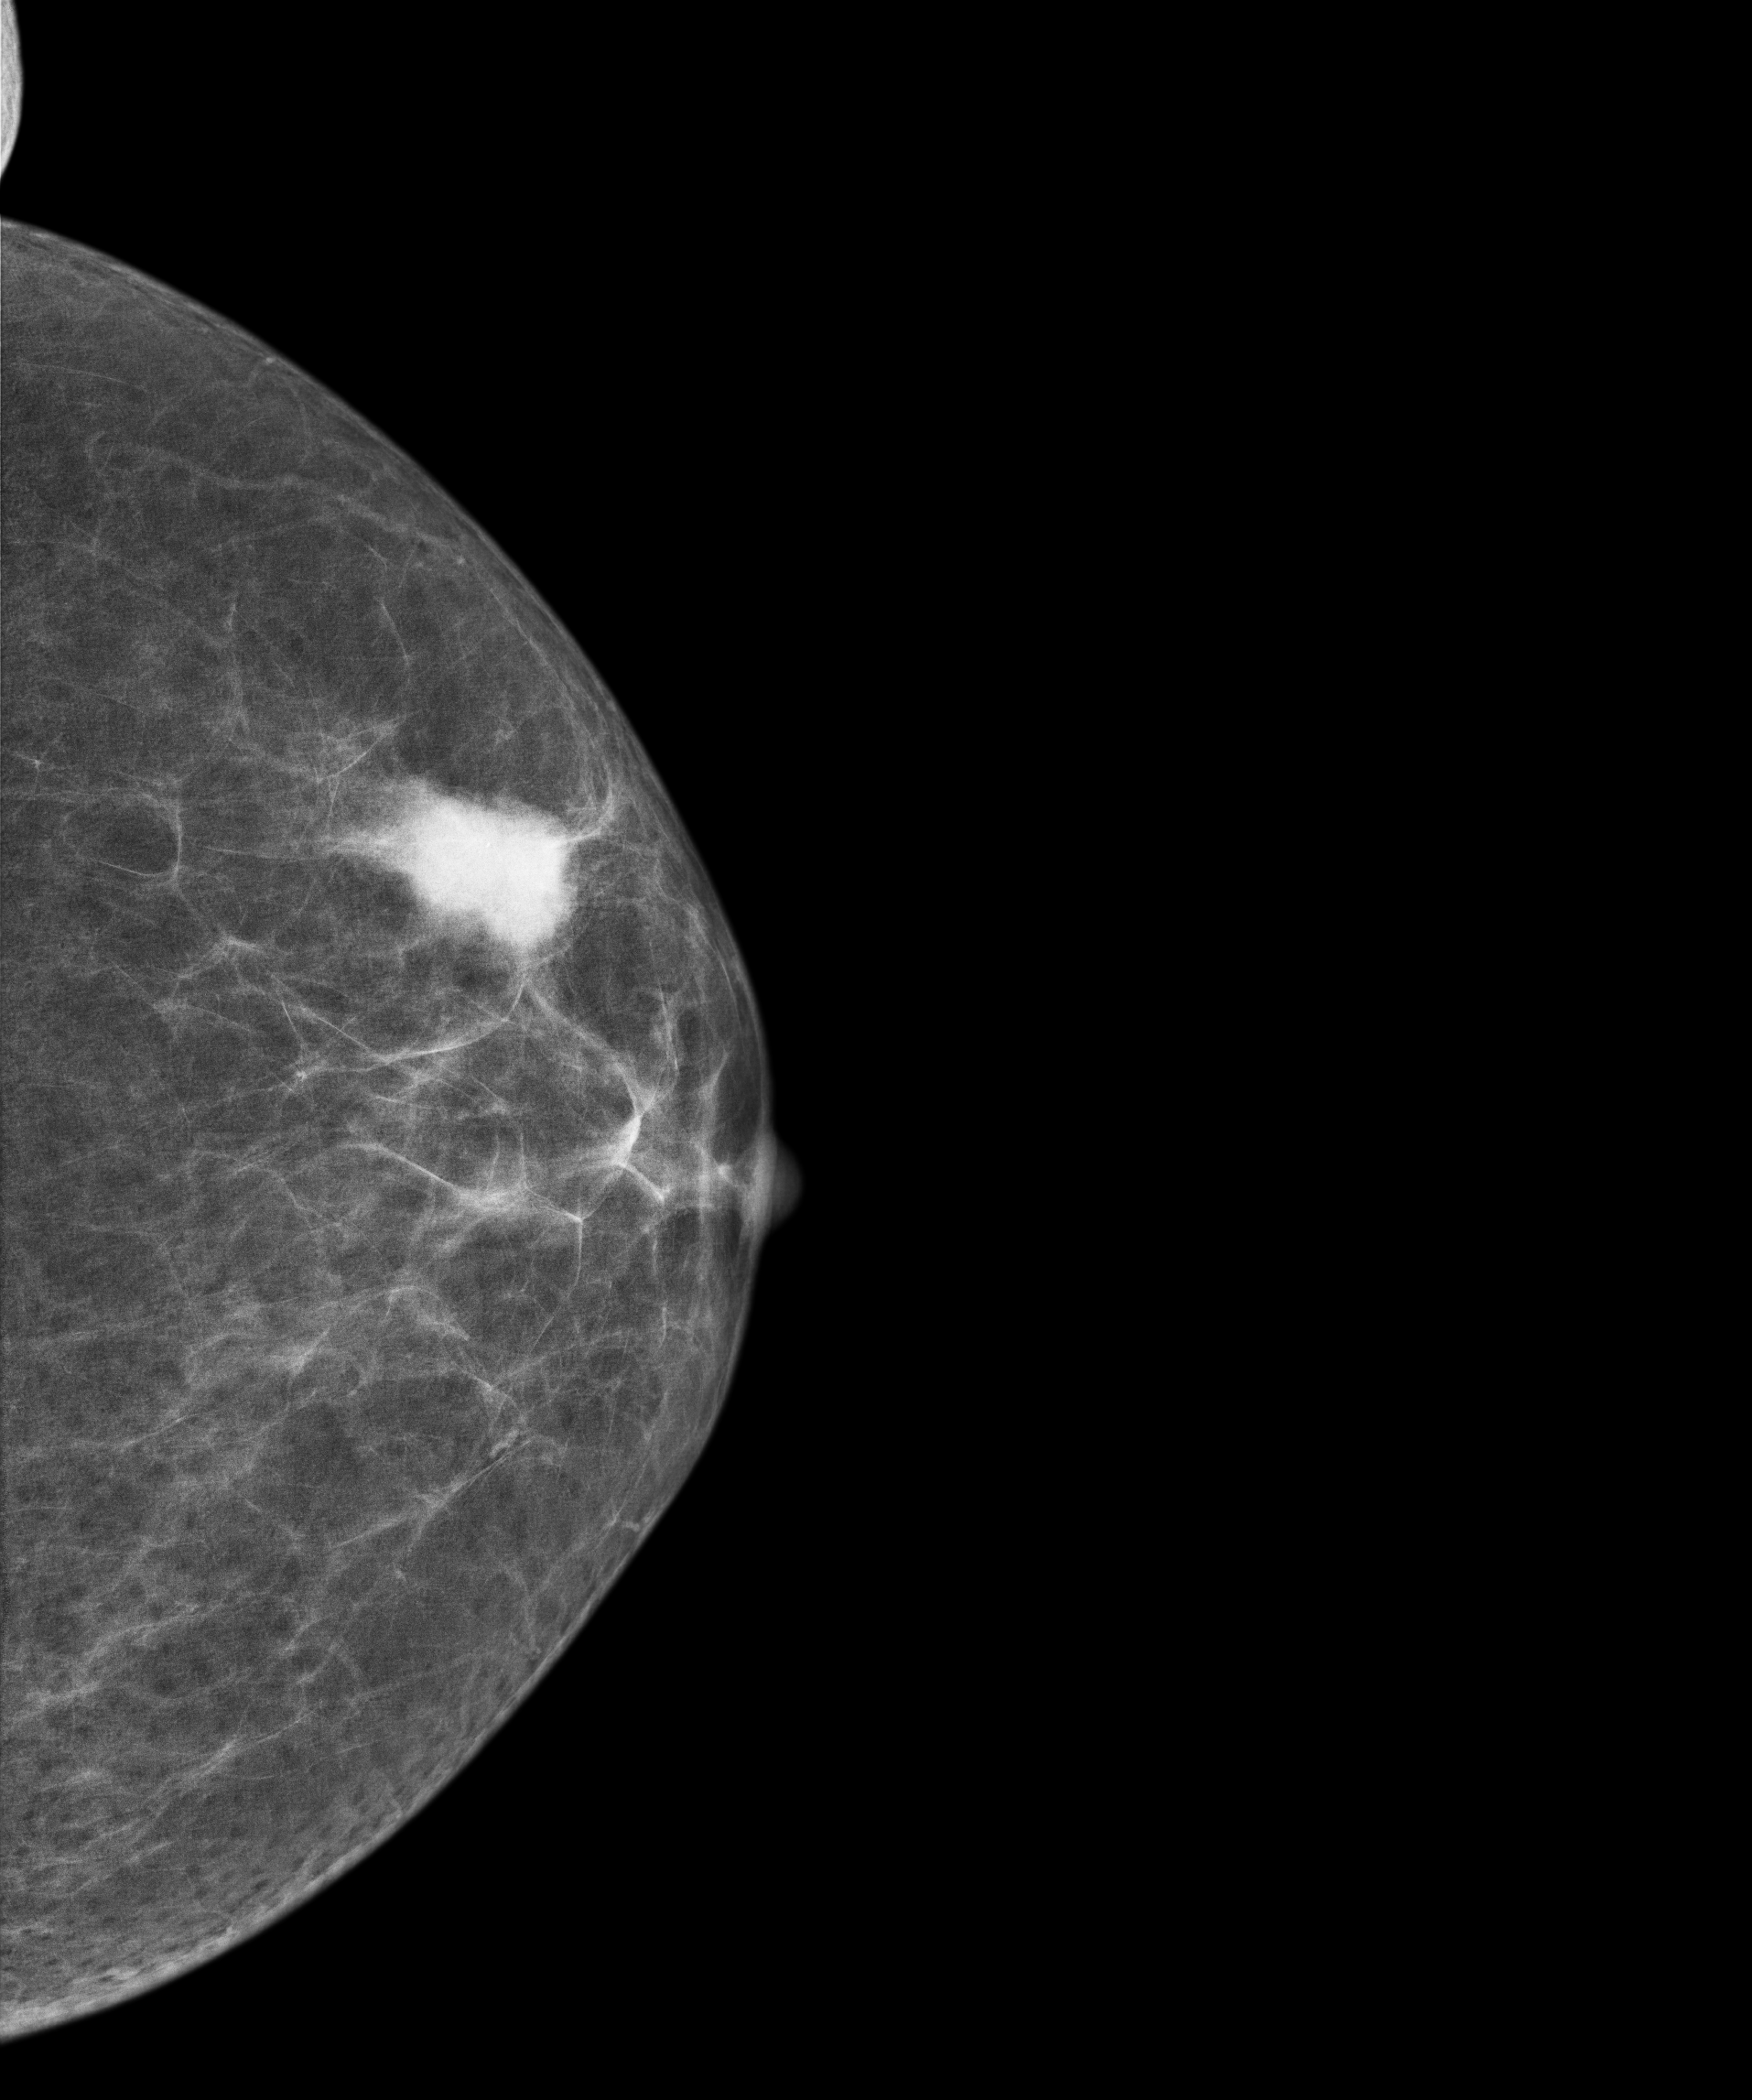
Mammogram — left cranio-caudal. 60-year-old patient.
This breast has a mass, biopsy-proven malignant.